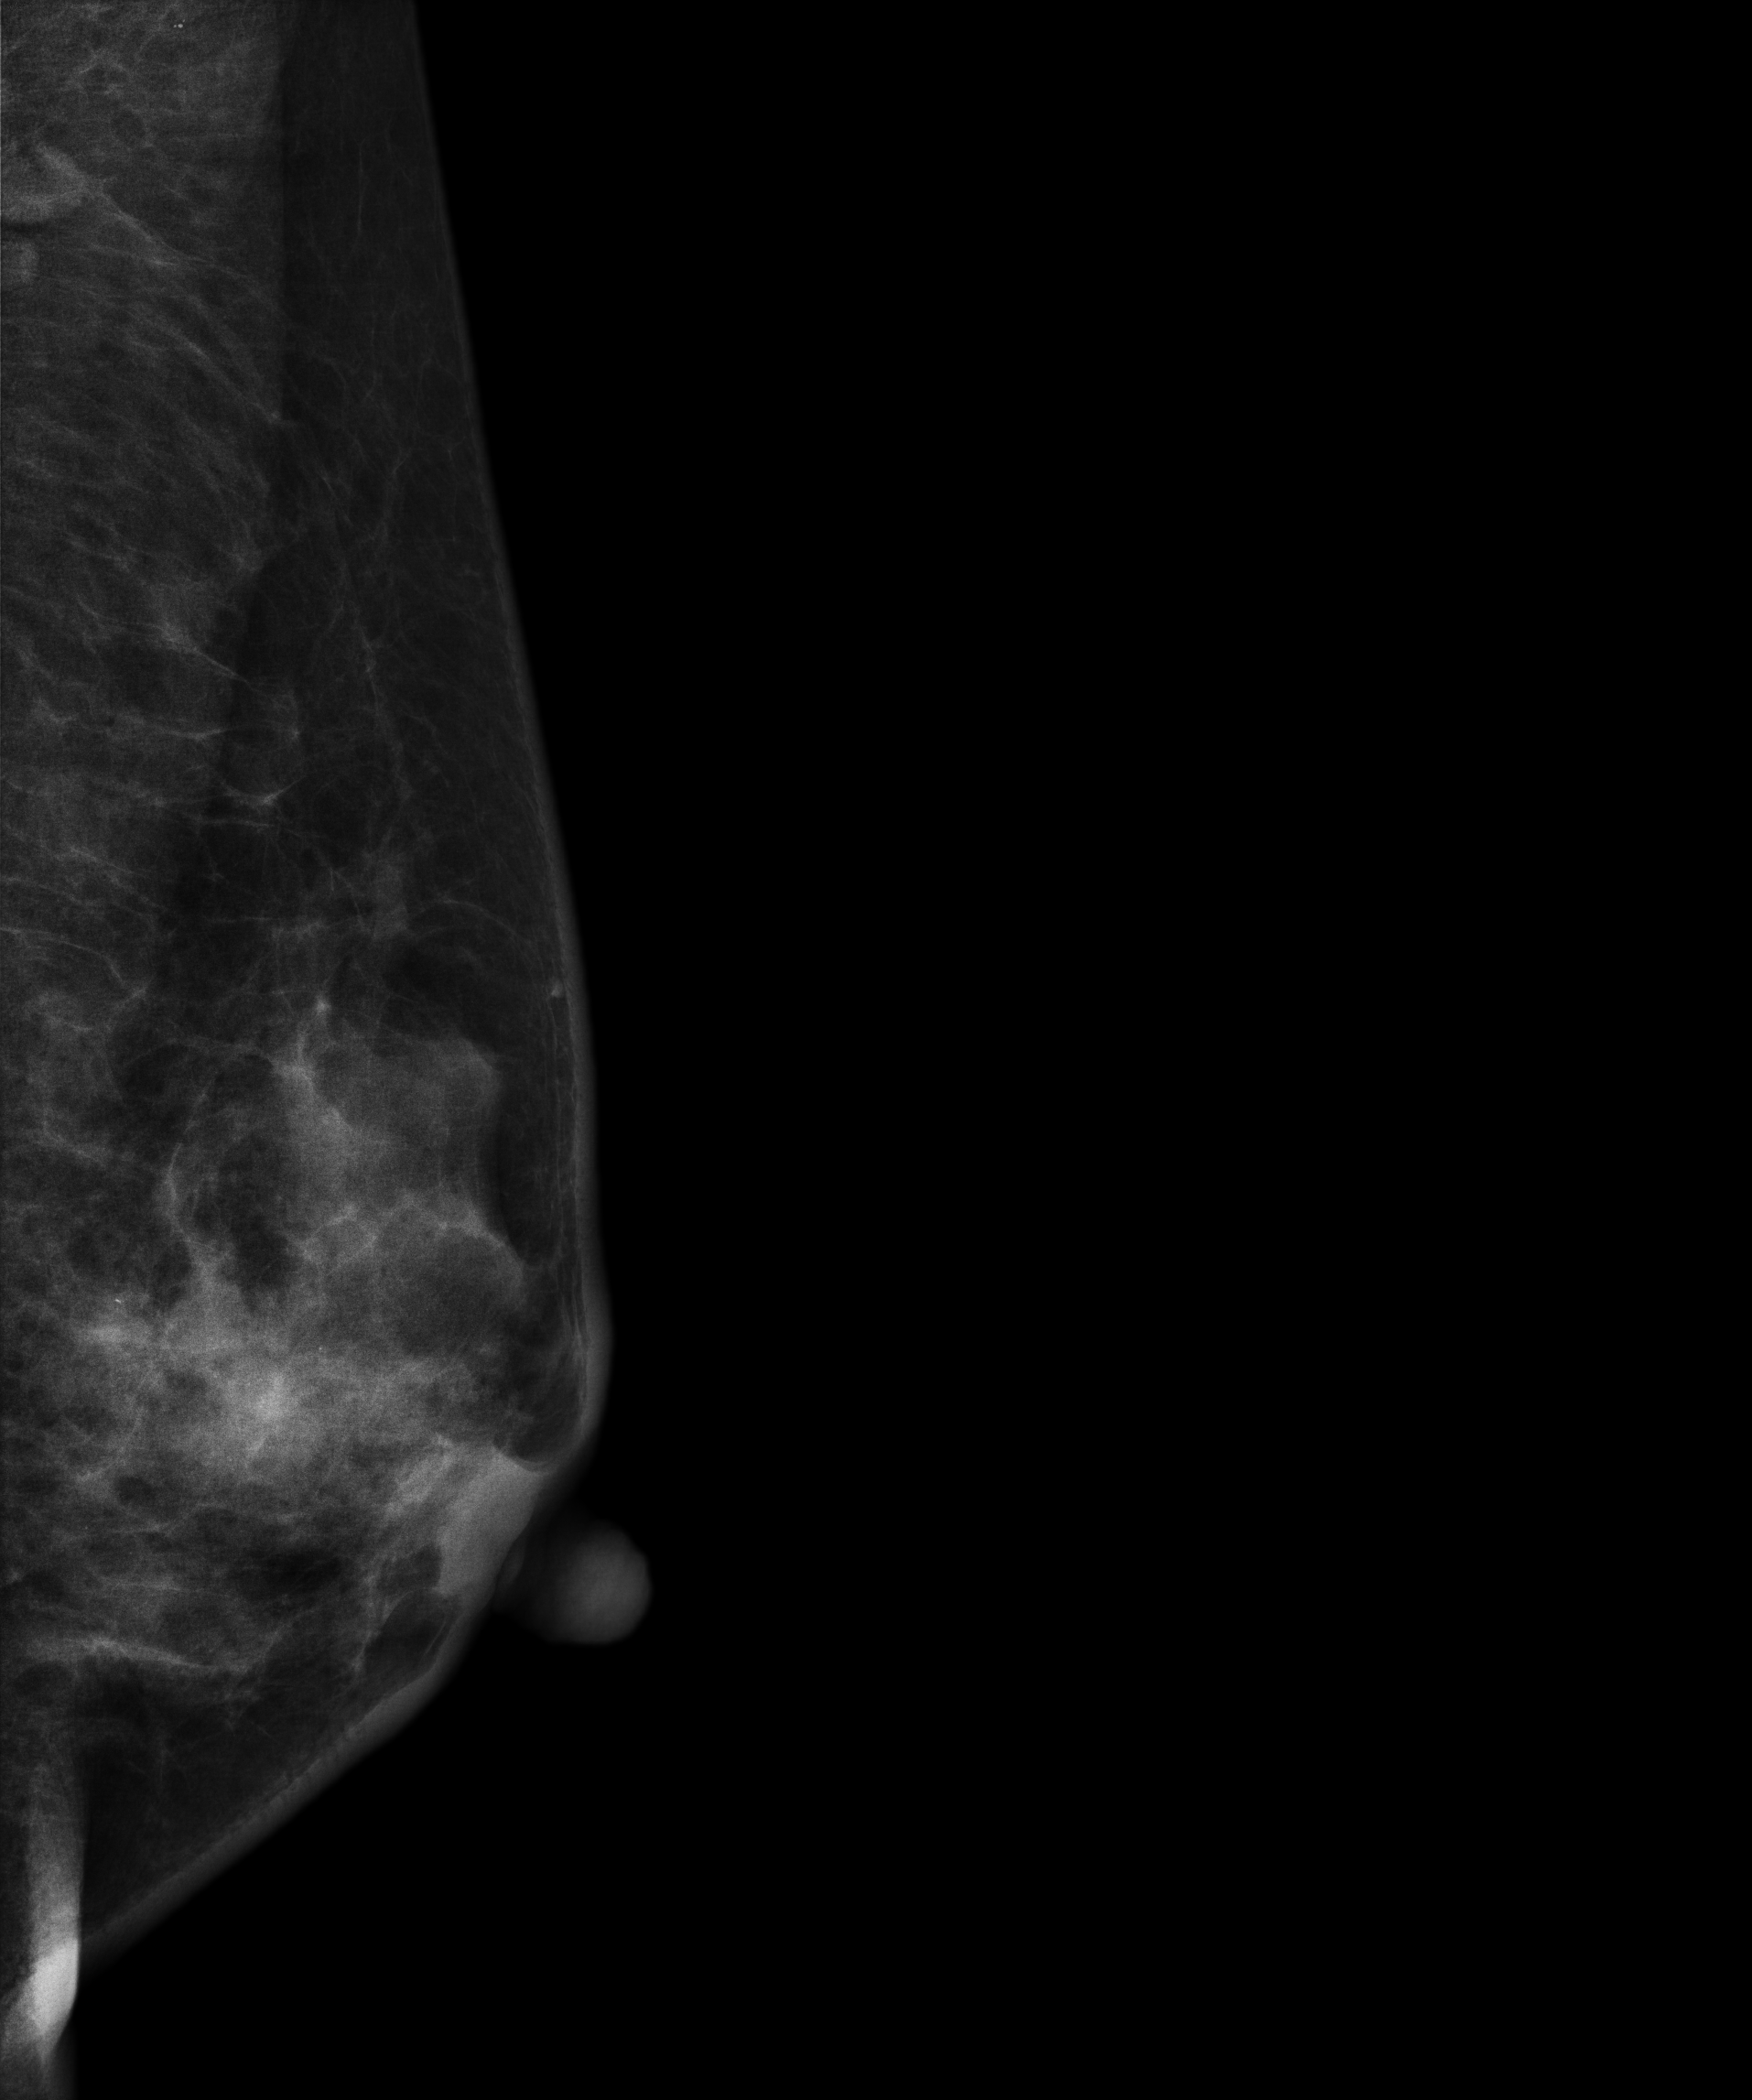
Left-breast mammogram, MLO. 48-year-old patient.
This breast has a mass and calcifications, pathology-confirmed malignant. Molecular subtype: HER2-enriched.